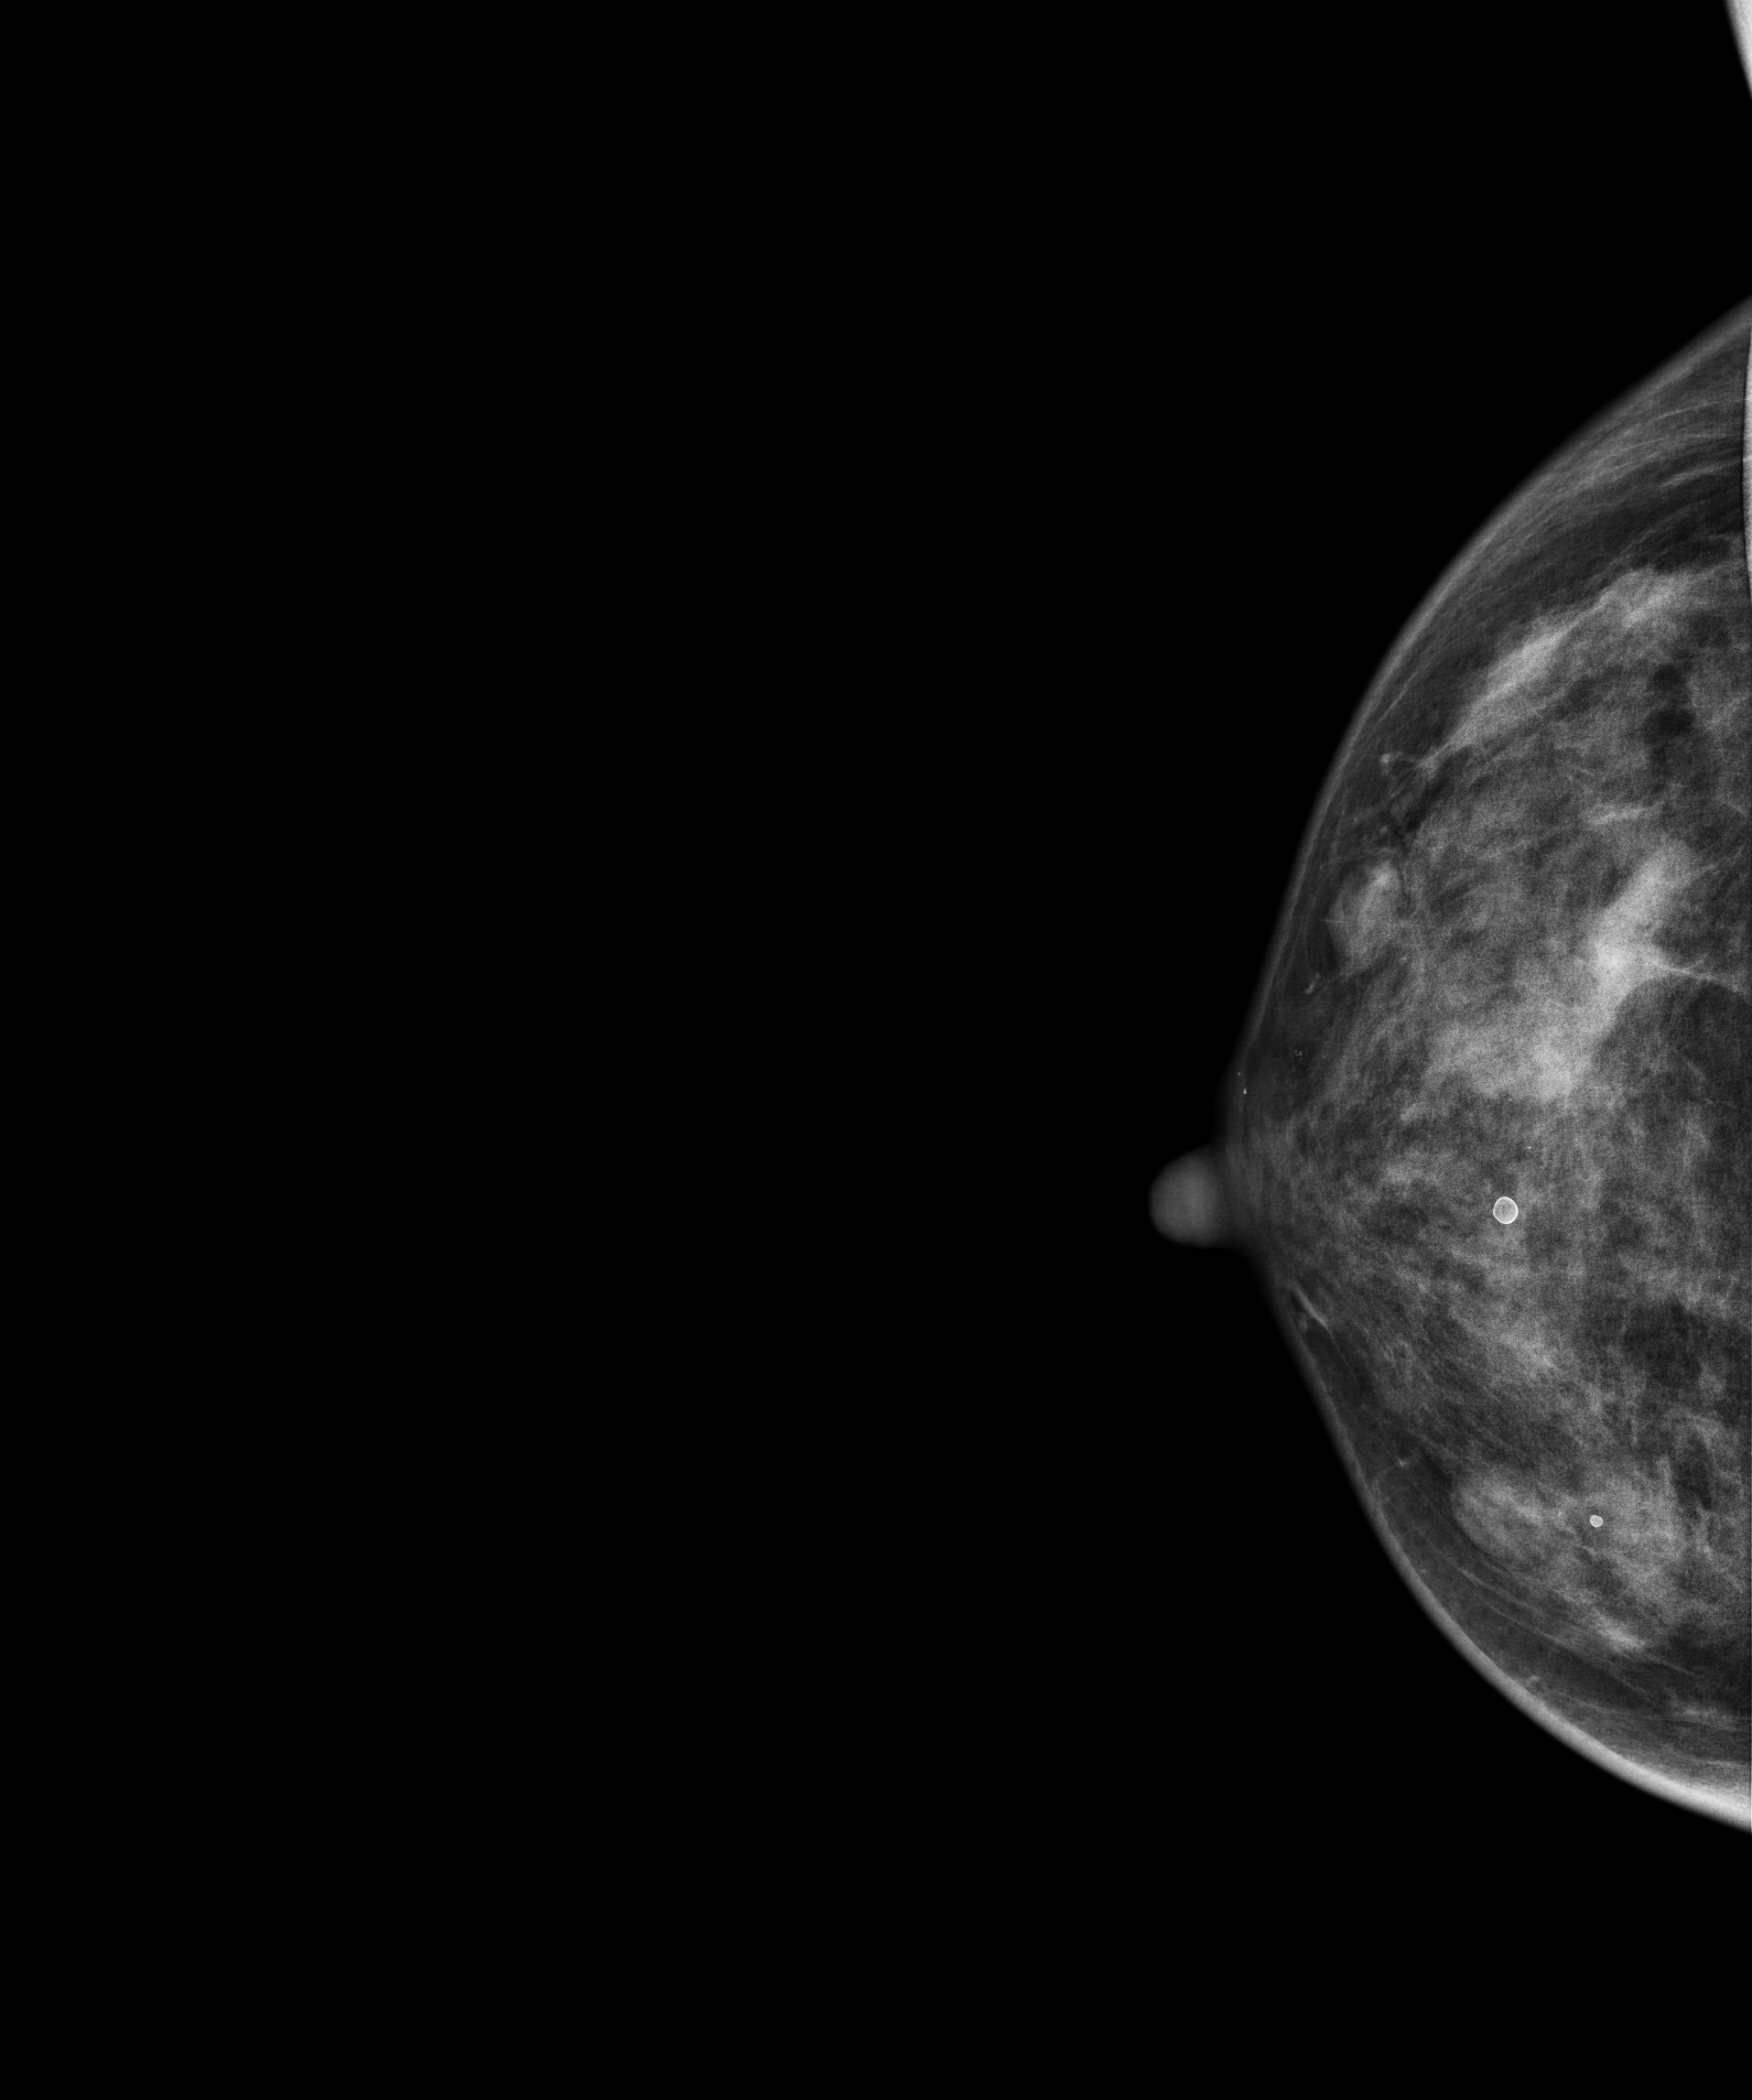
Mammogram — right cranio-caudal. Patient age 45.
This breast has a mass and calcifications, histologically confirmed benign.